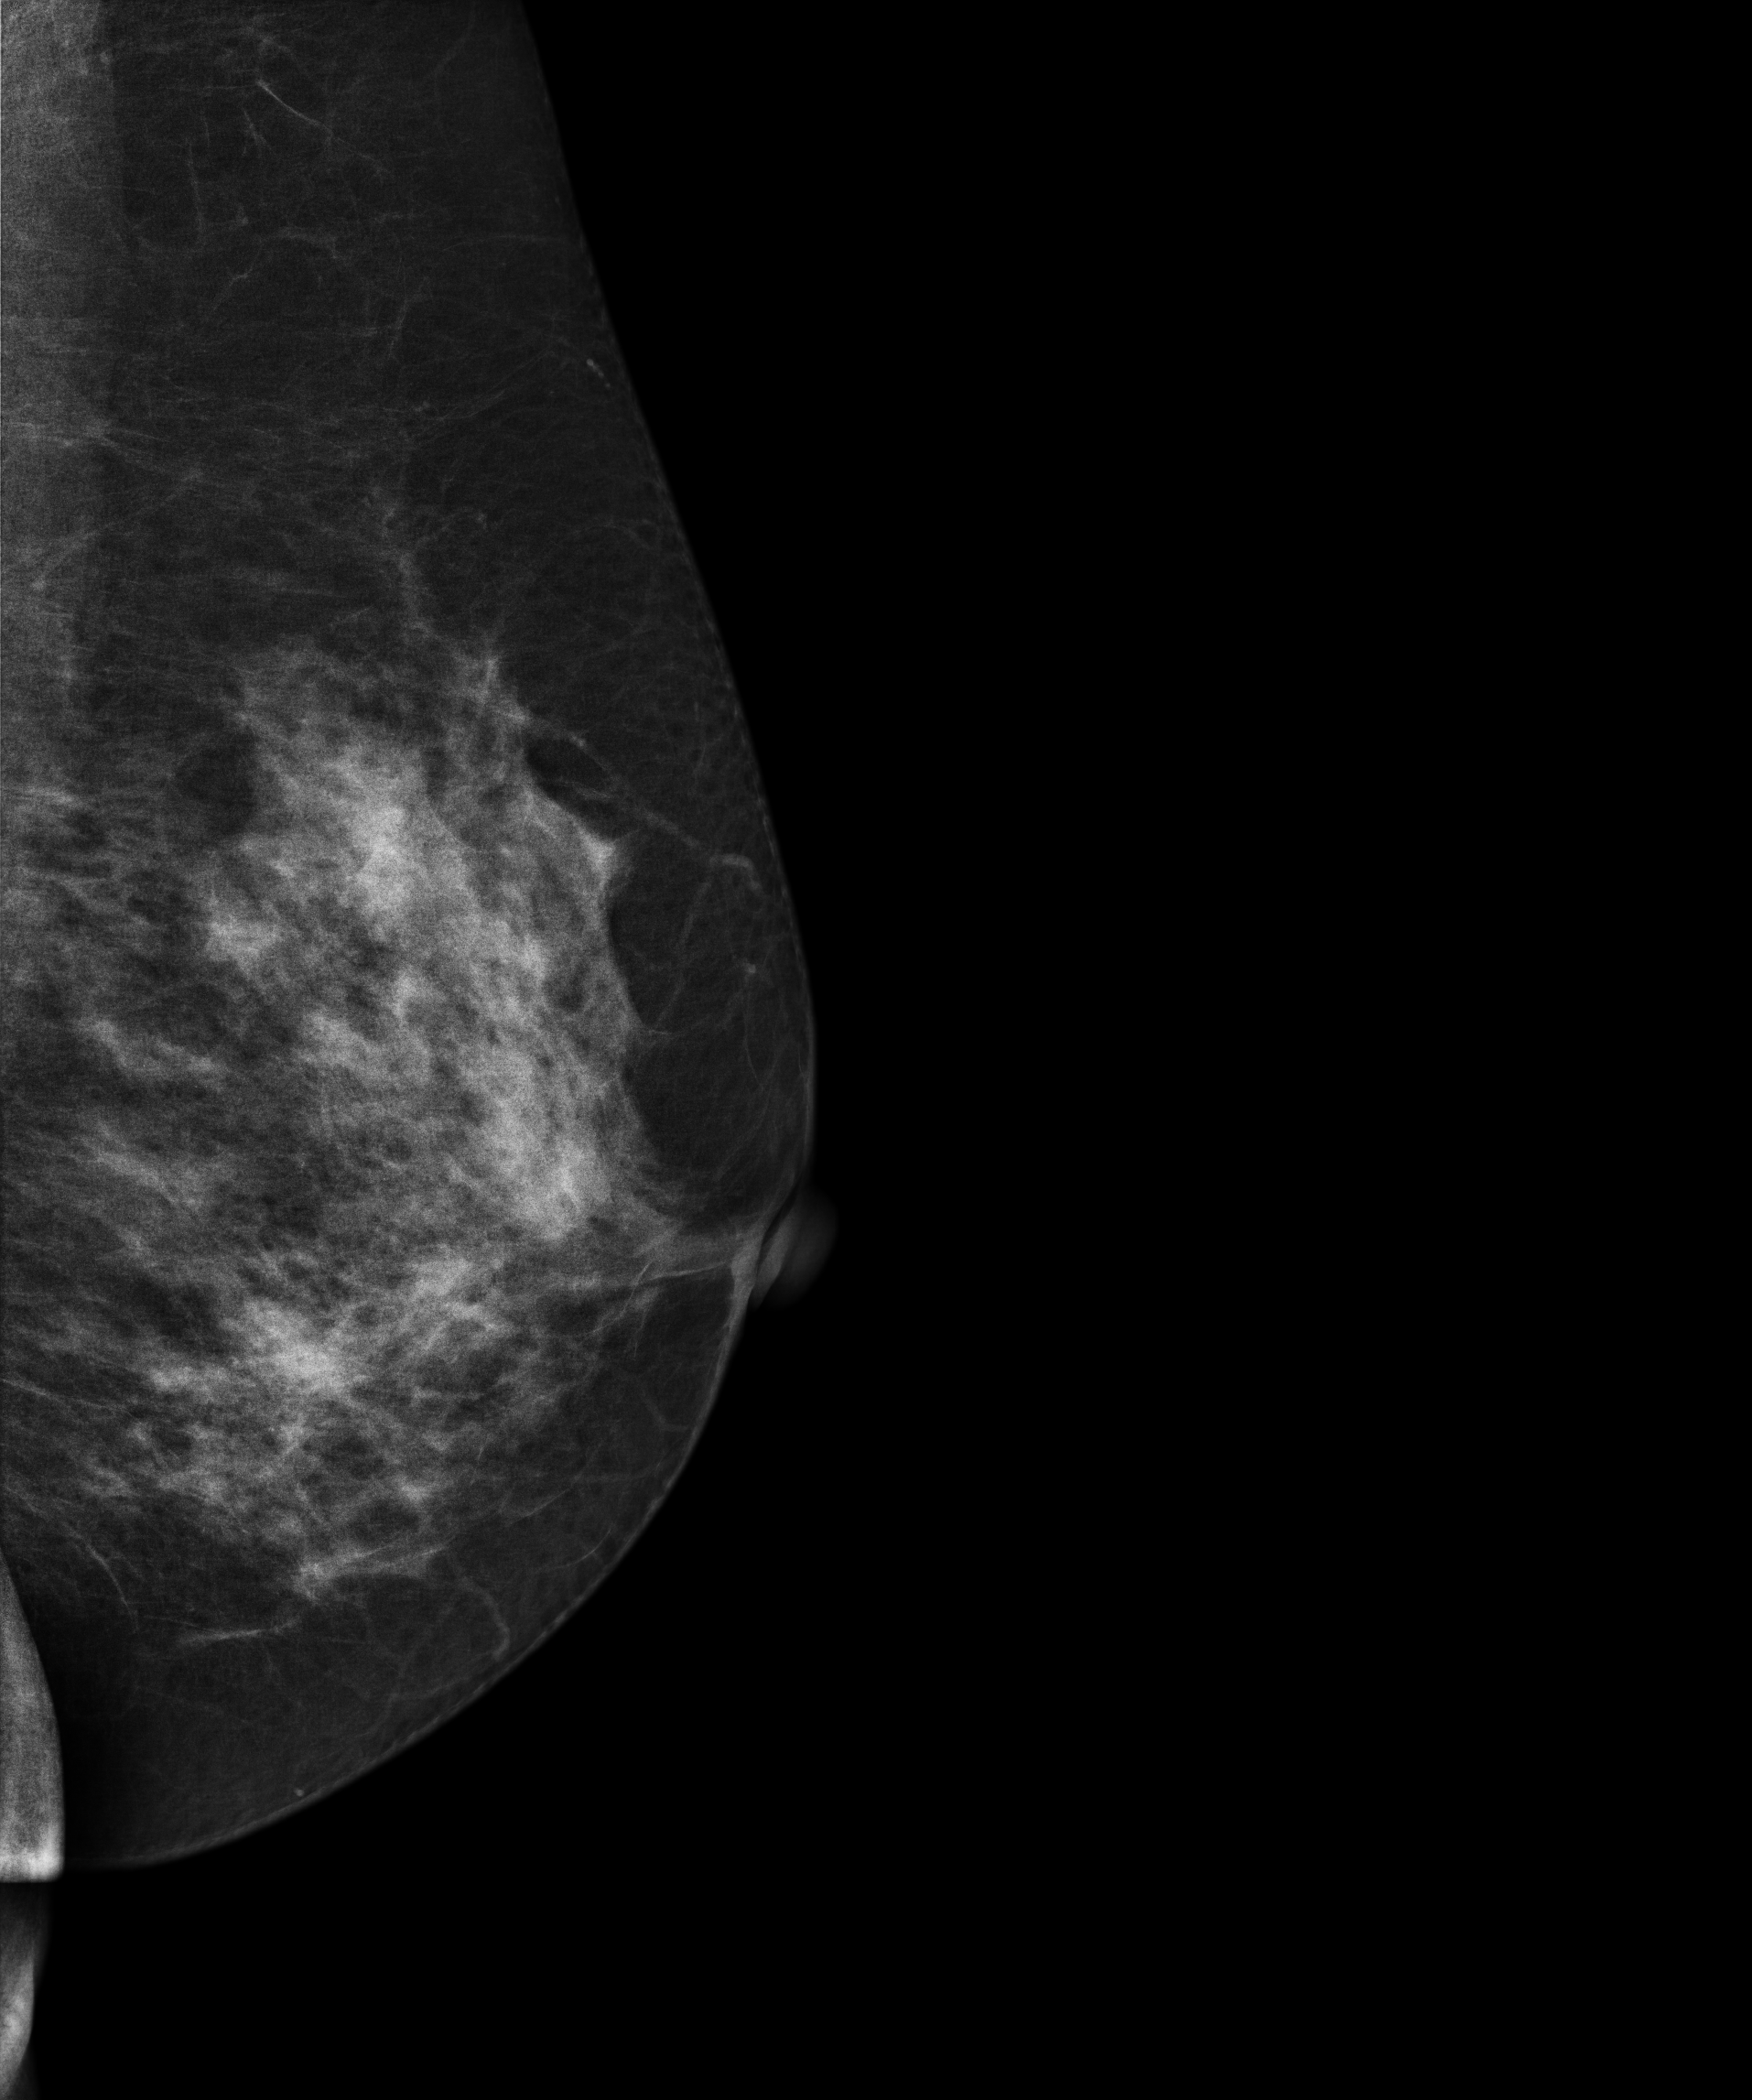
Mammogram, left breast, medio-lateral oblique view. Patient age 60.
Contralateral breast — no documented abnormality on this side.